MLO mammogram of the right breast. 43 y/o patient.
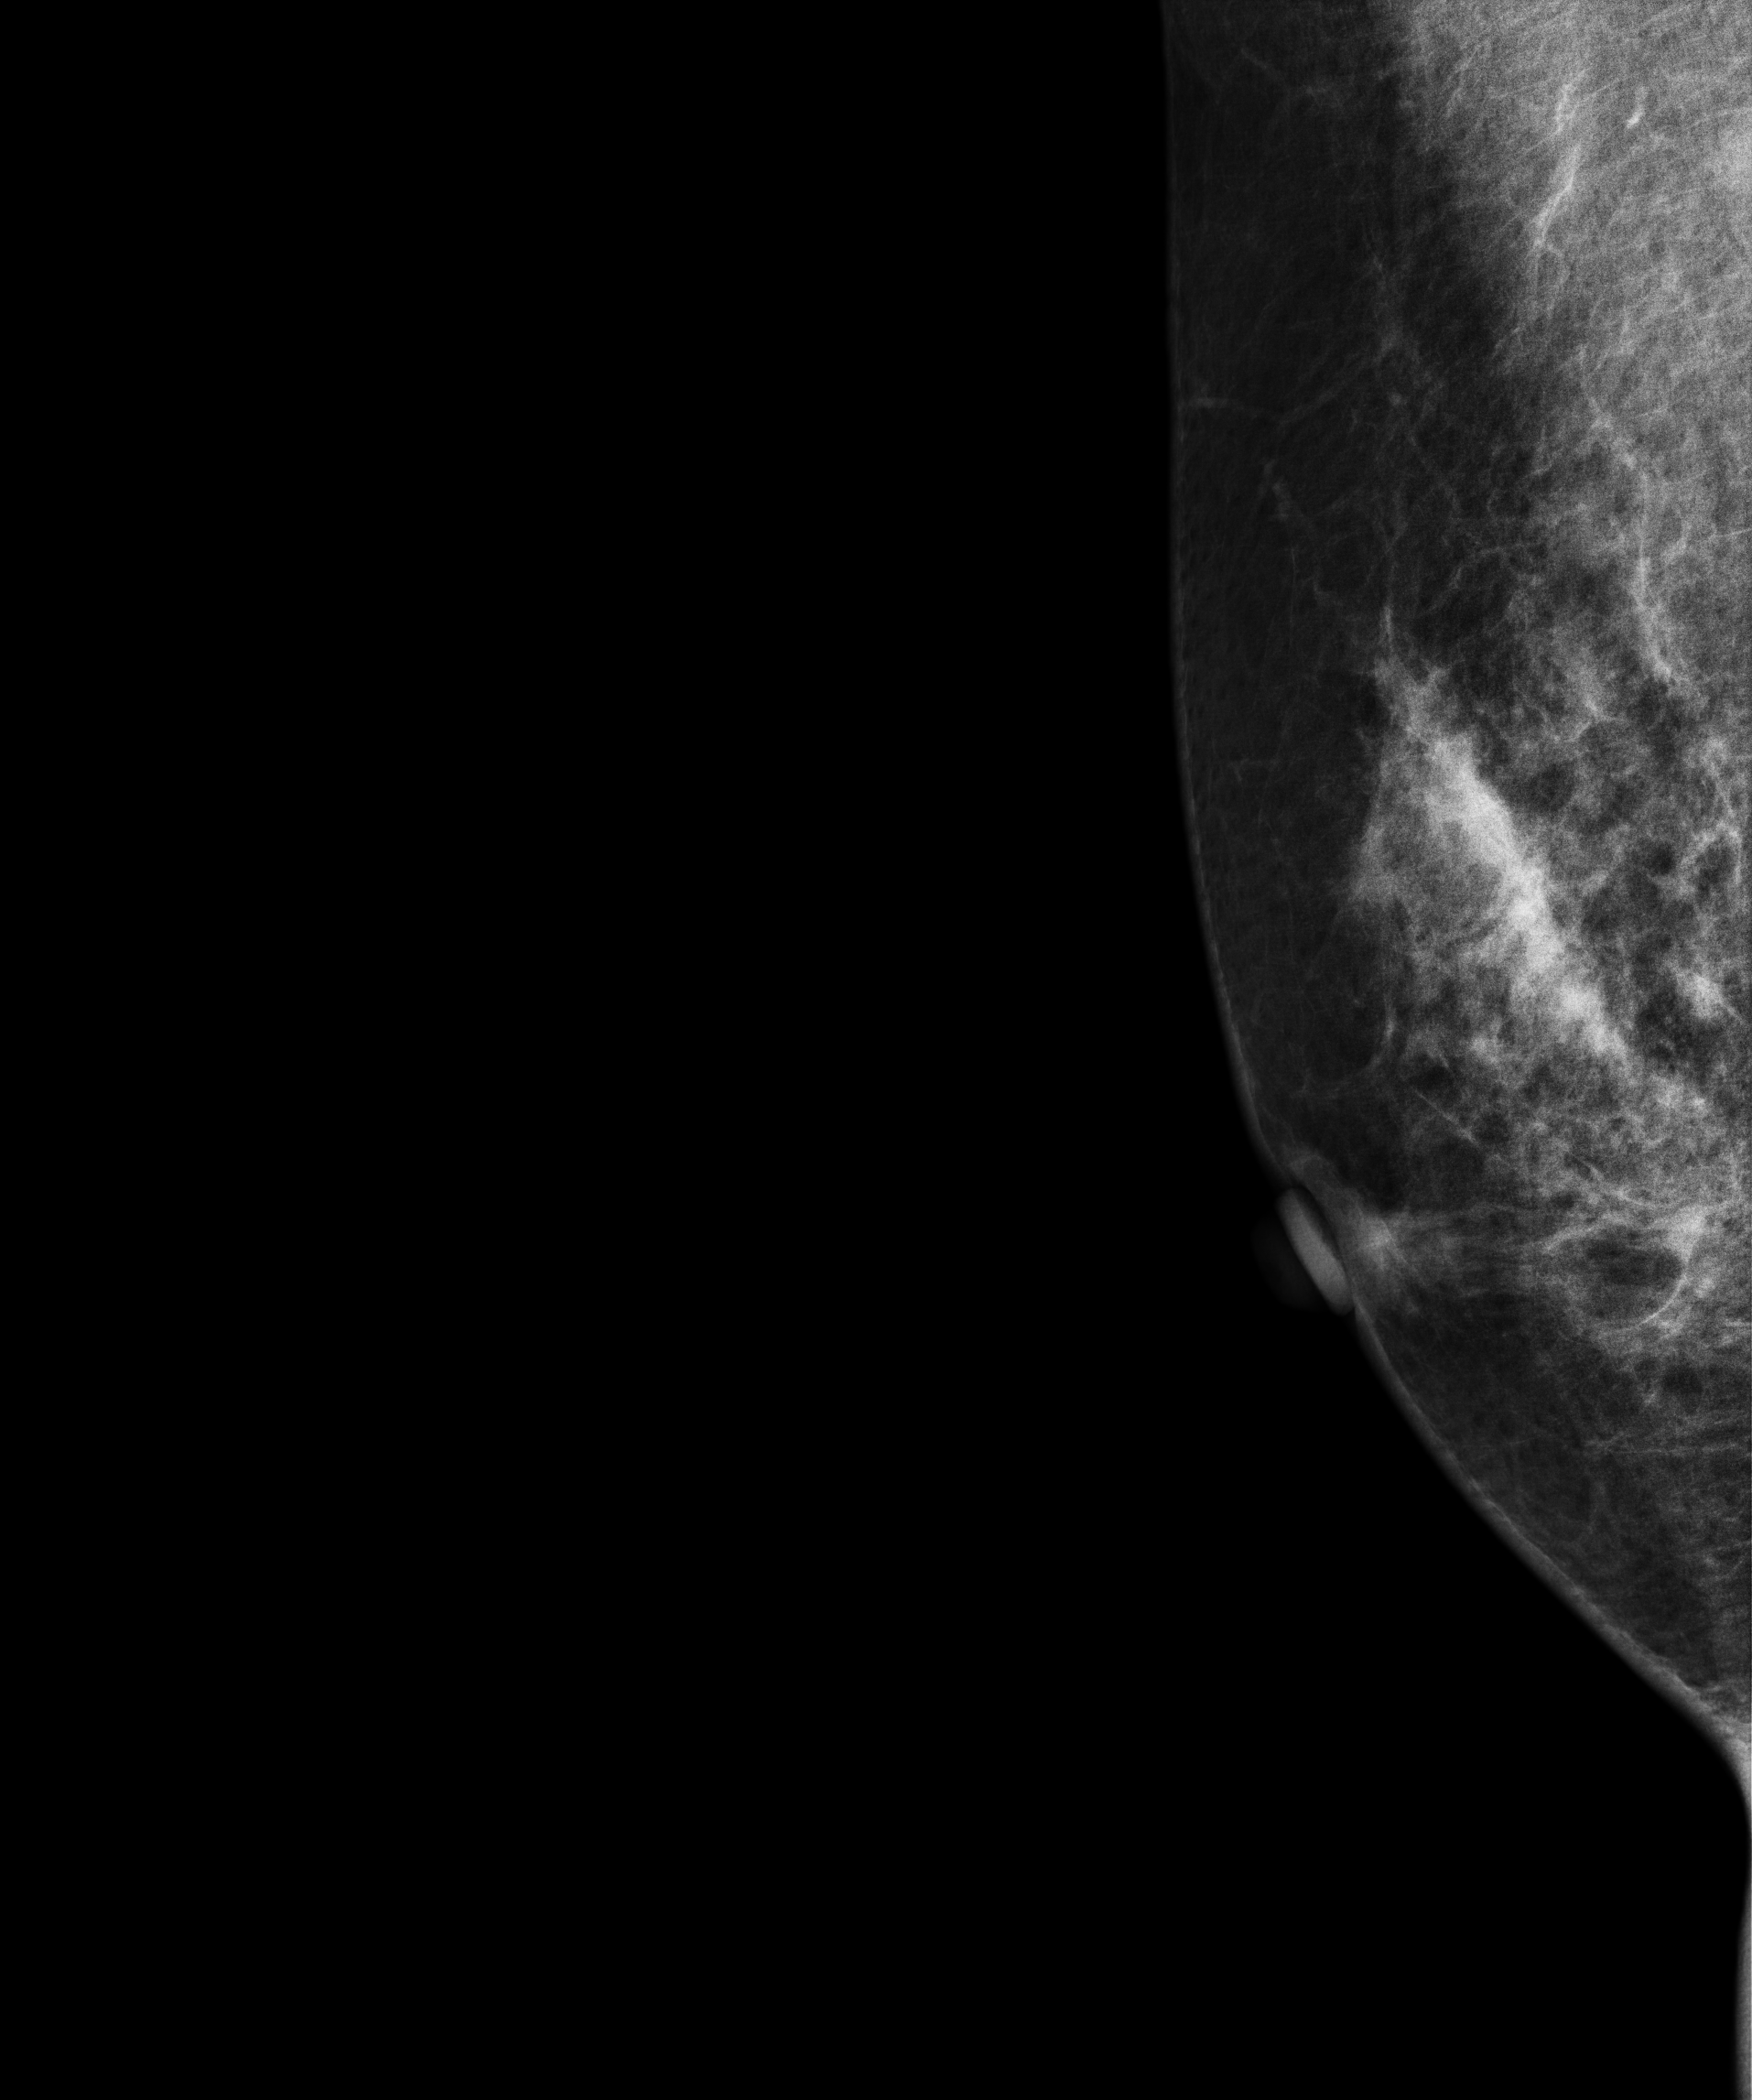
Contralateral breast — no documented abnormality on this side.